Mammogram, left breast, cranio-caudal view. 51-year-old patient.
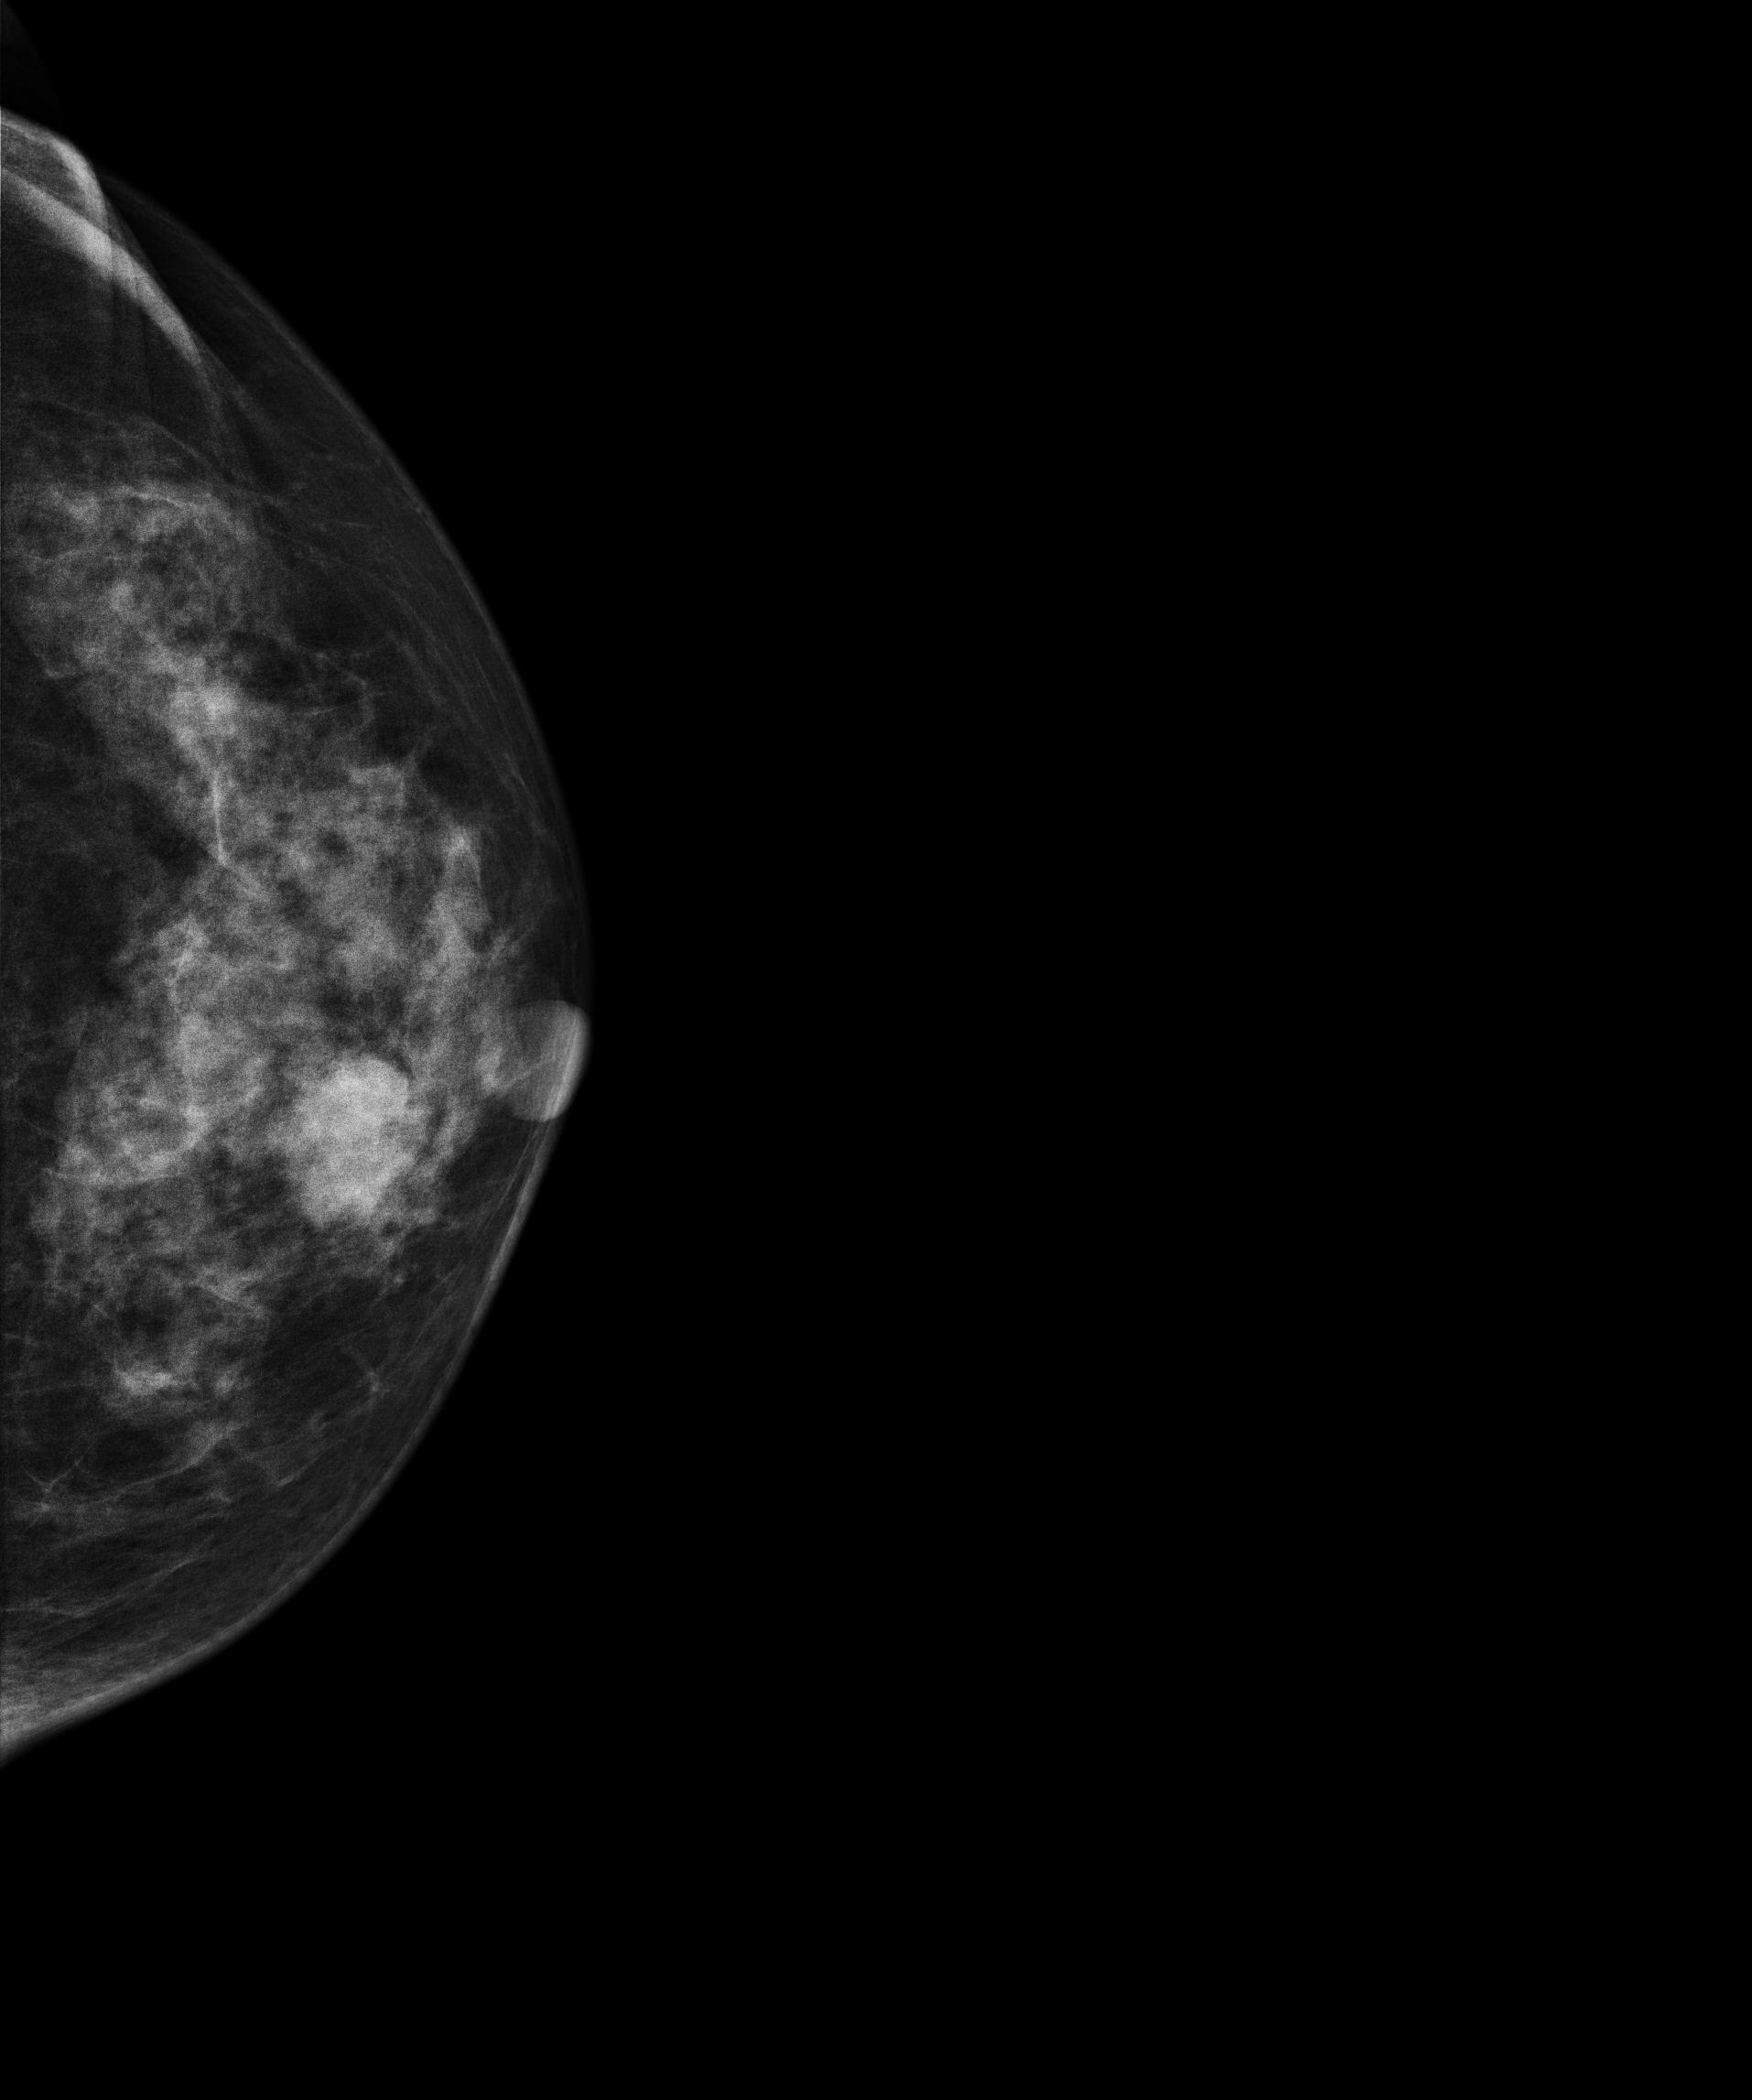
This breast has a mass, pathology-confirmed malignant.